Left-breast mammogram, medio-lateral oblique. Patient age 45.
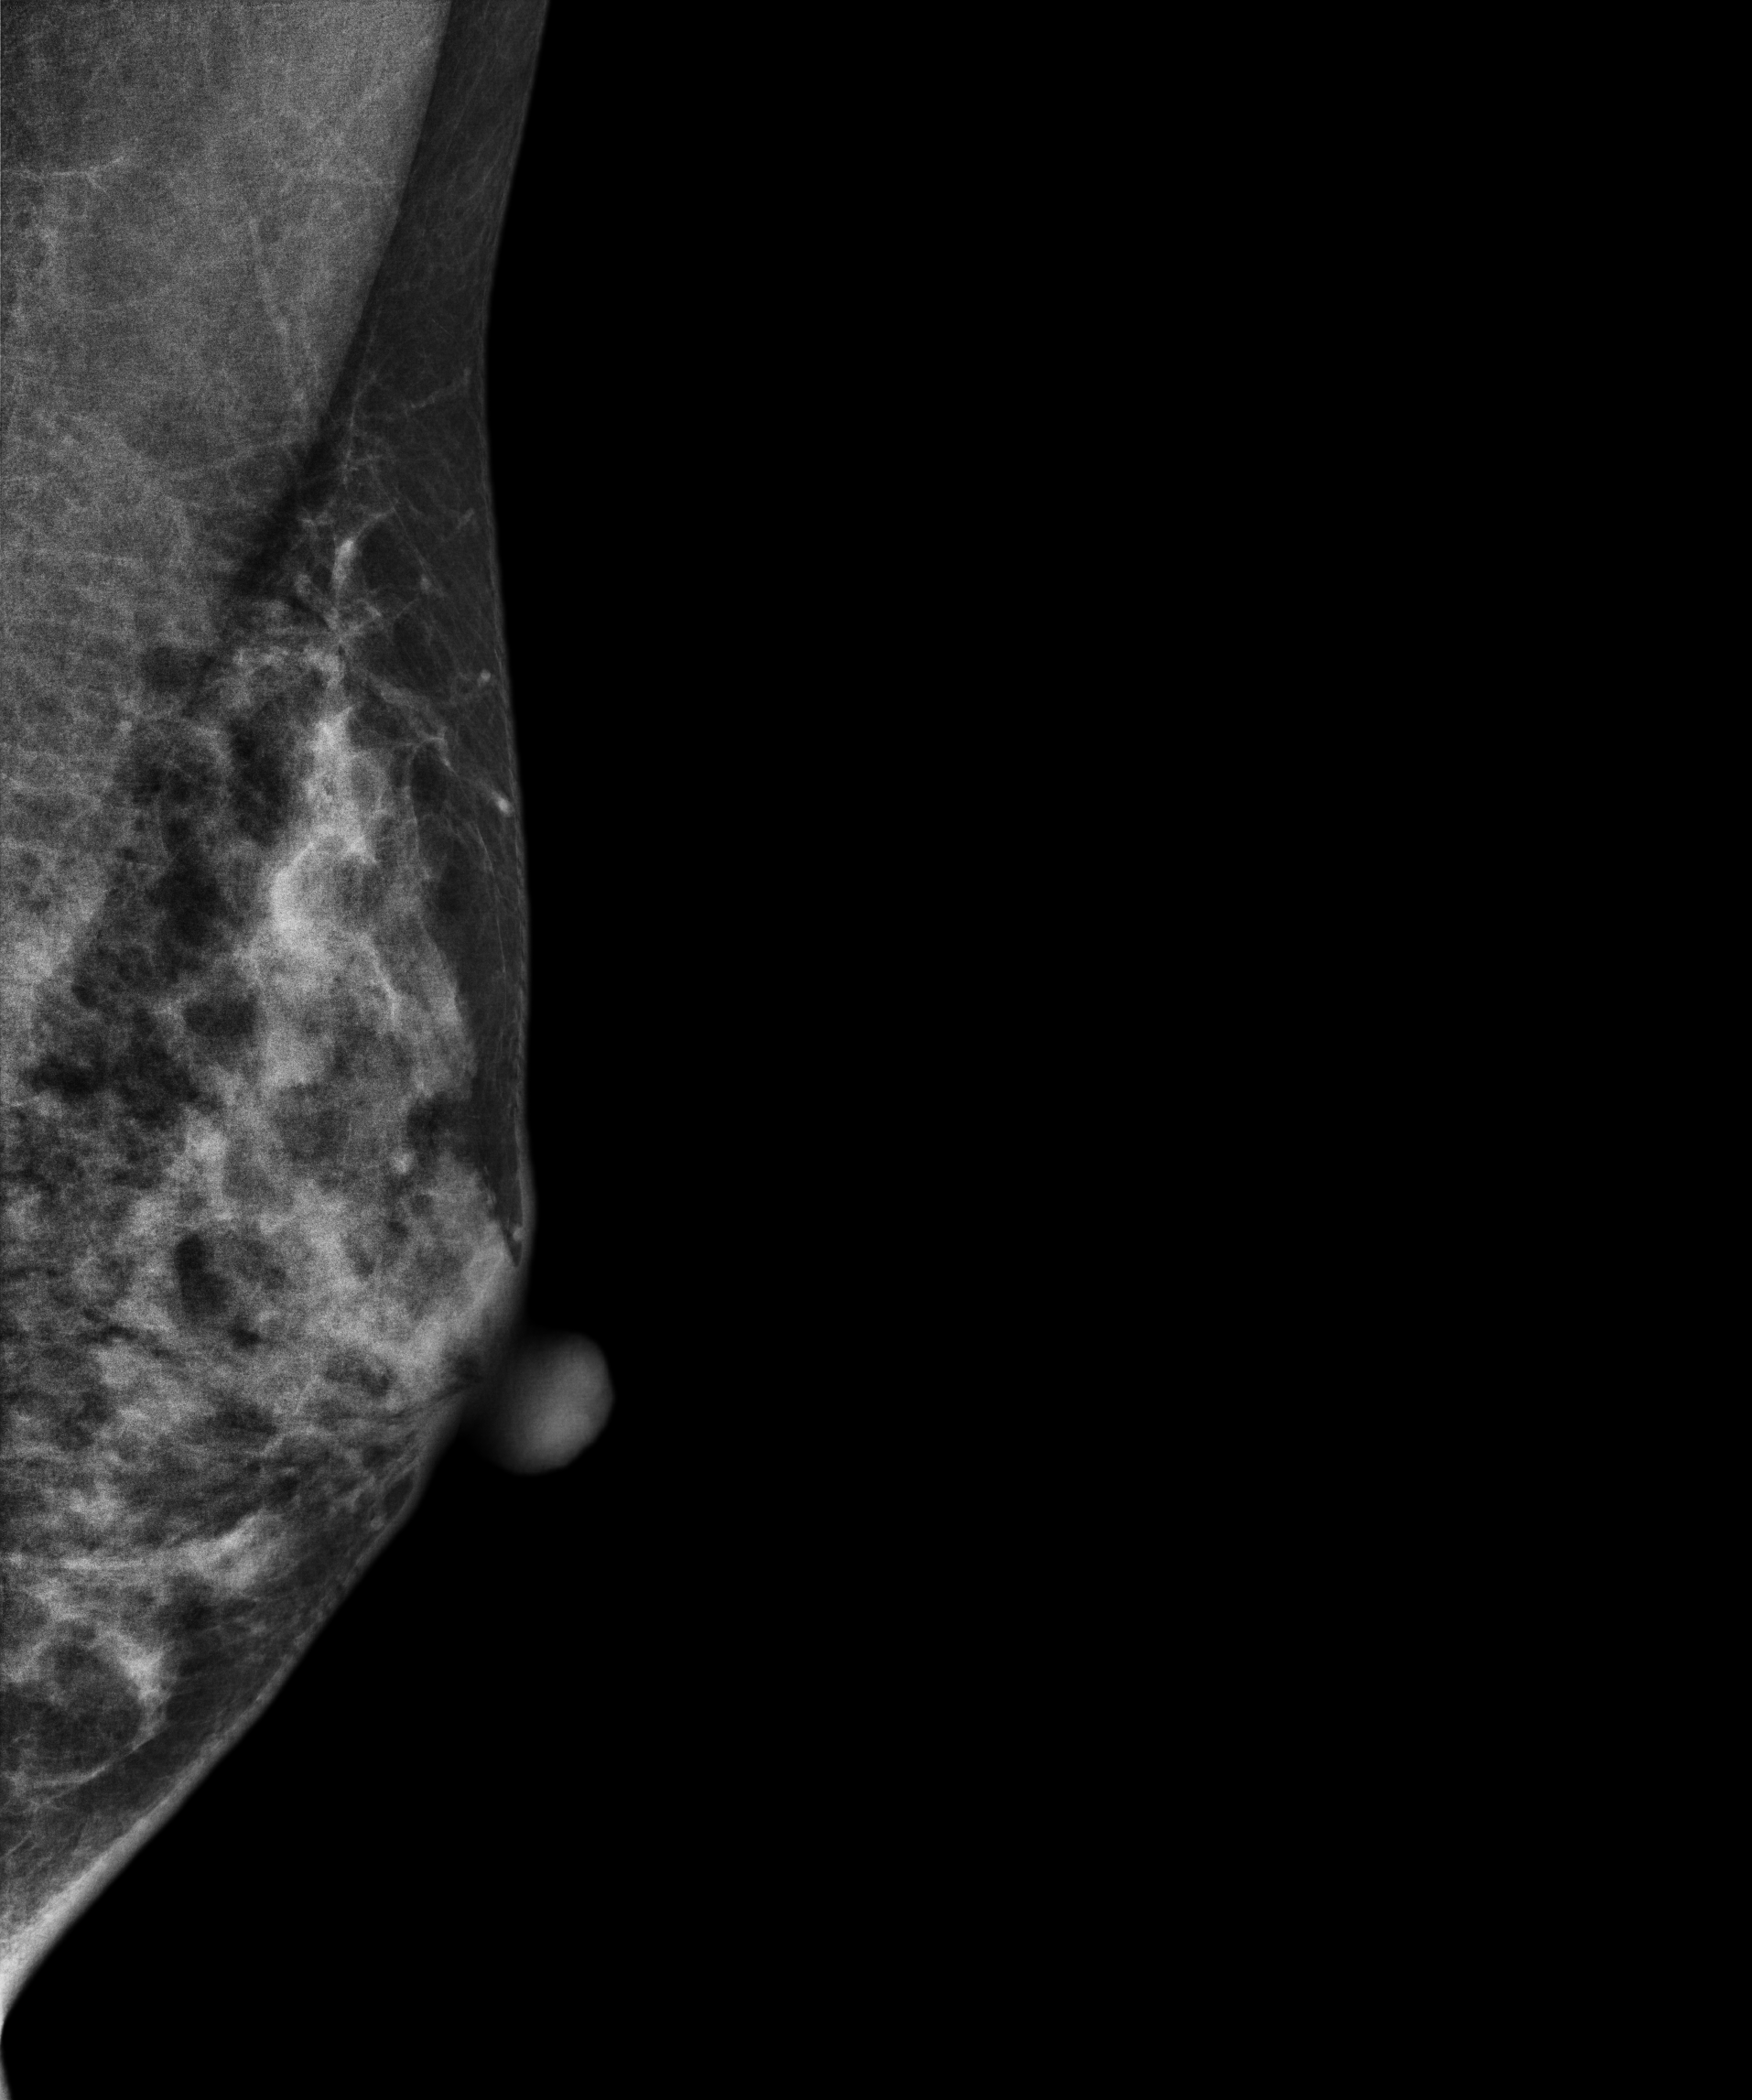
This breast has a mass, histologically confirmed malignant. Molecular subtype: luminal B.